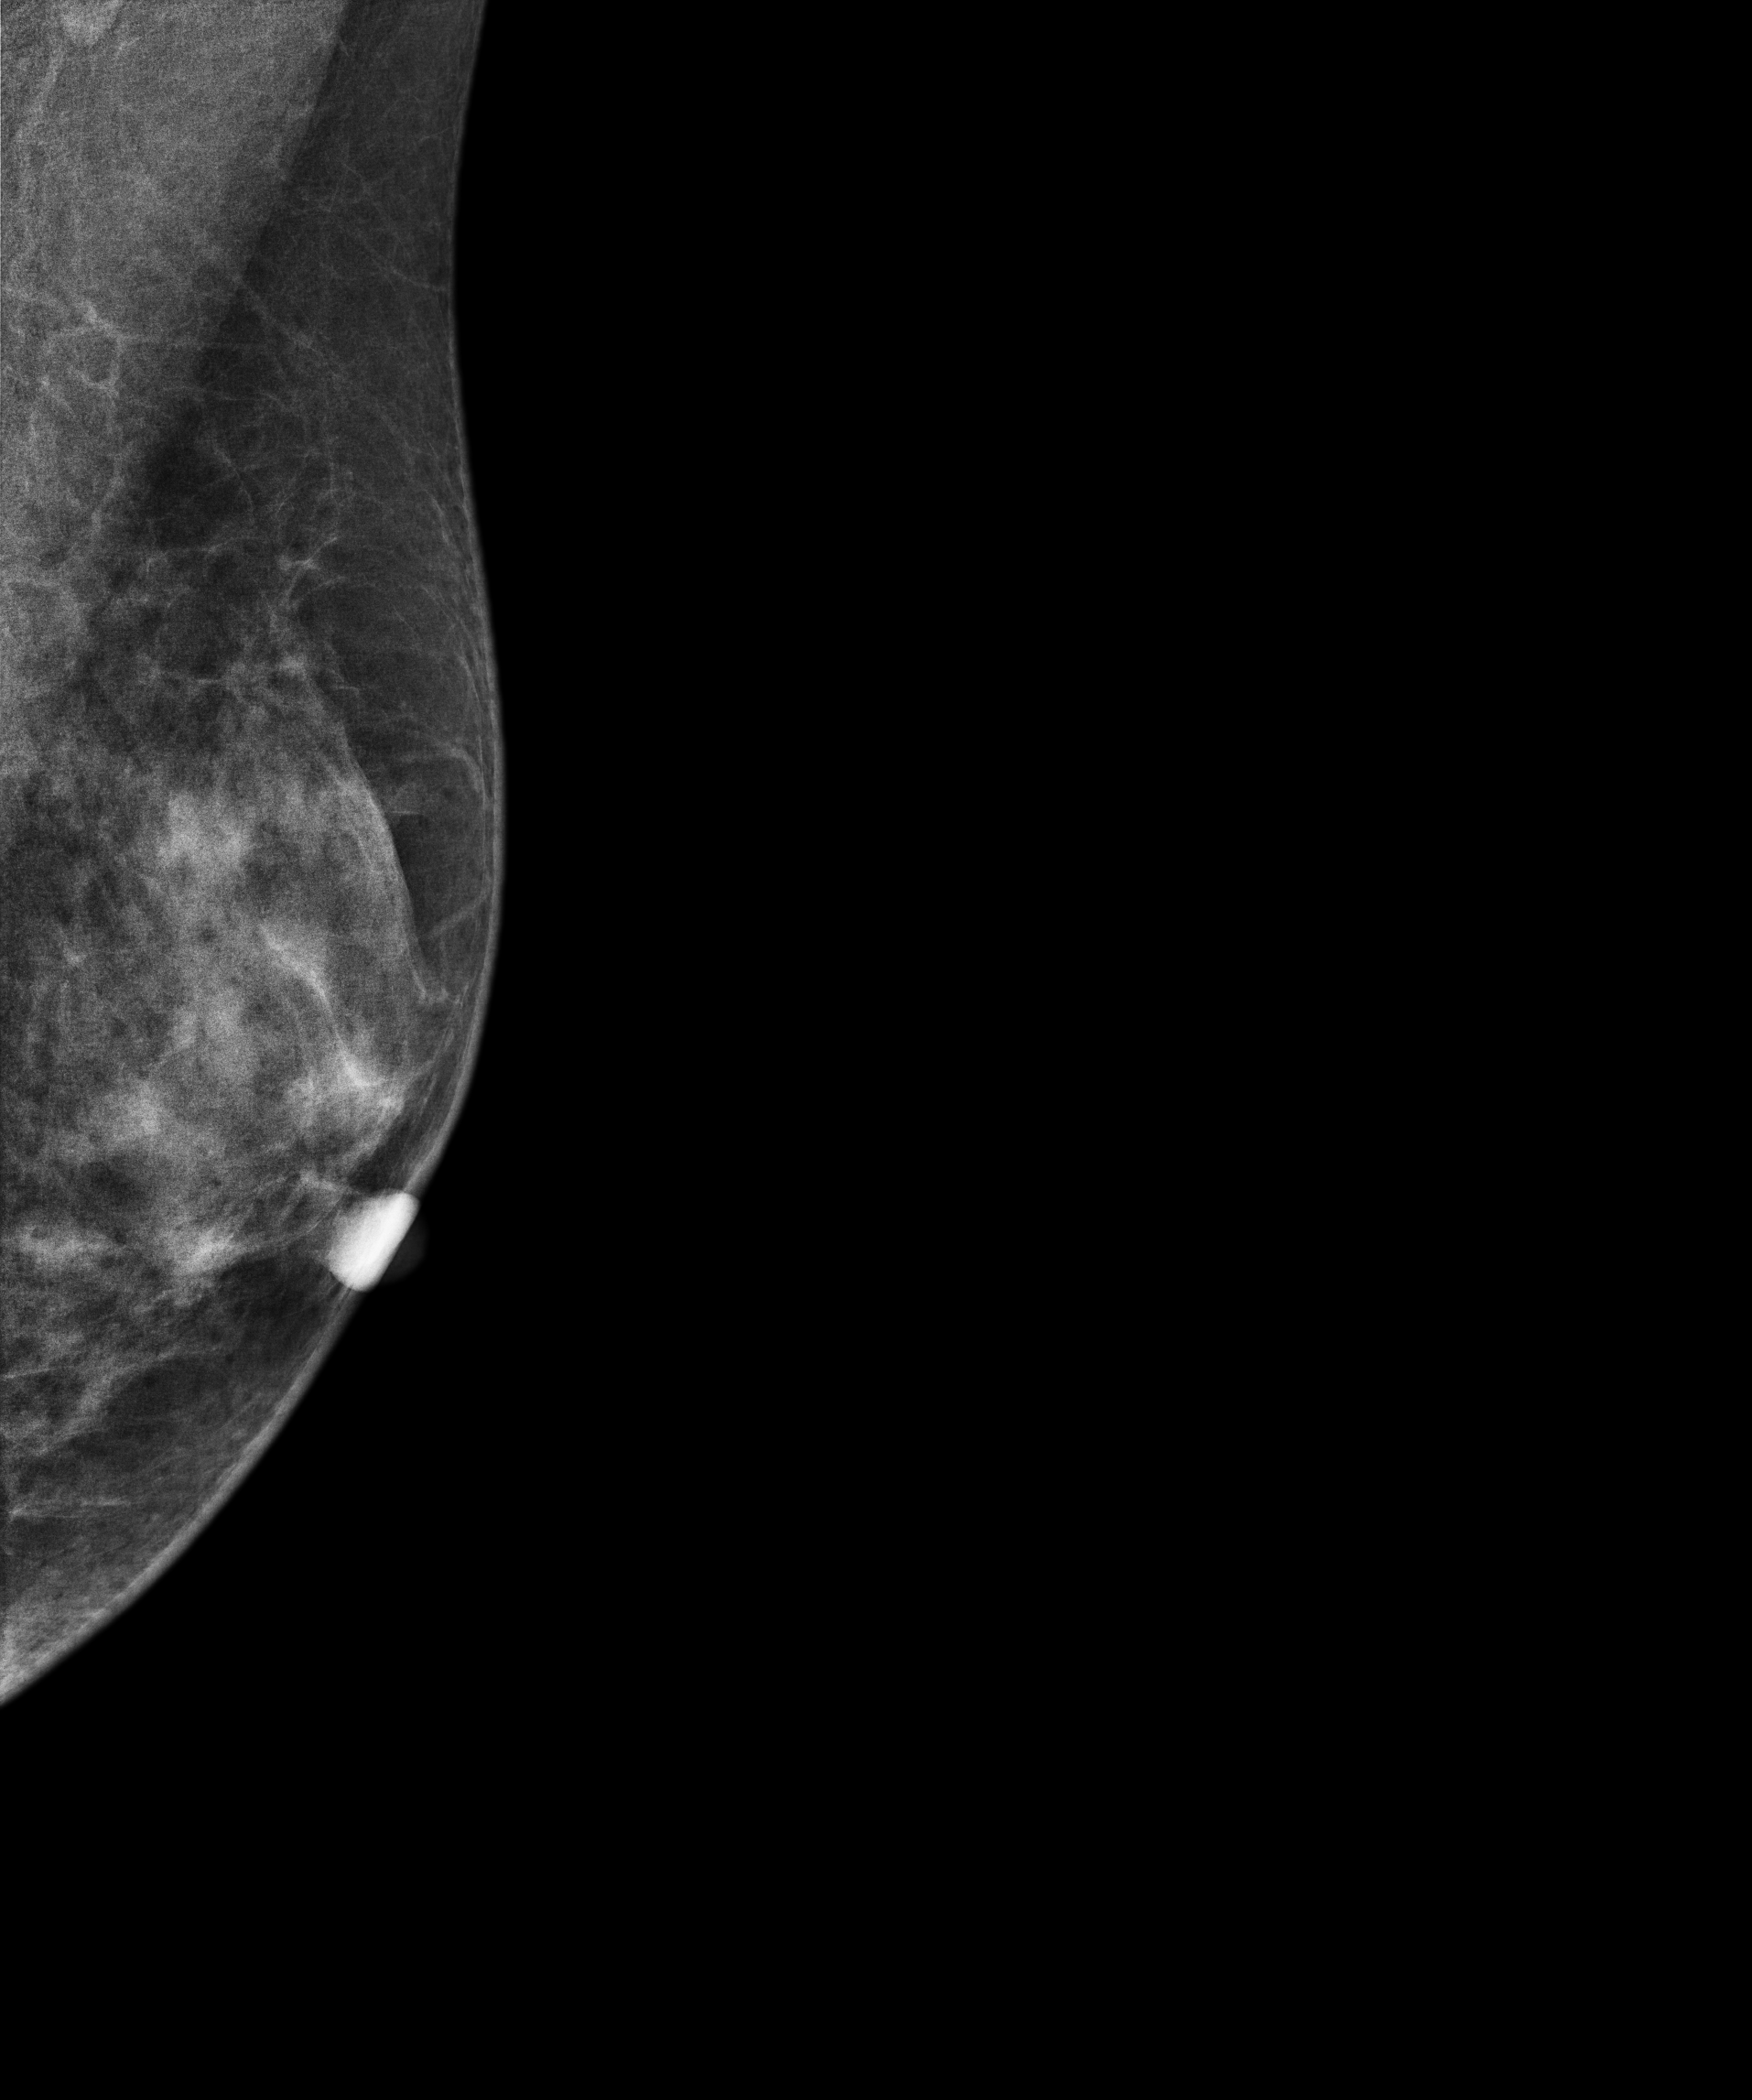
MLO mammogram of the left breast. 41 y/o patient.
Contralateral breast — no documented abnormality on this side.